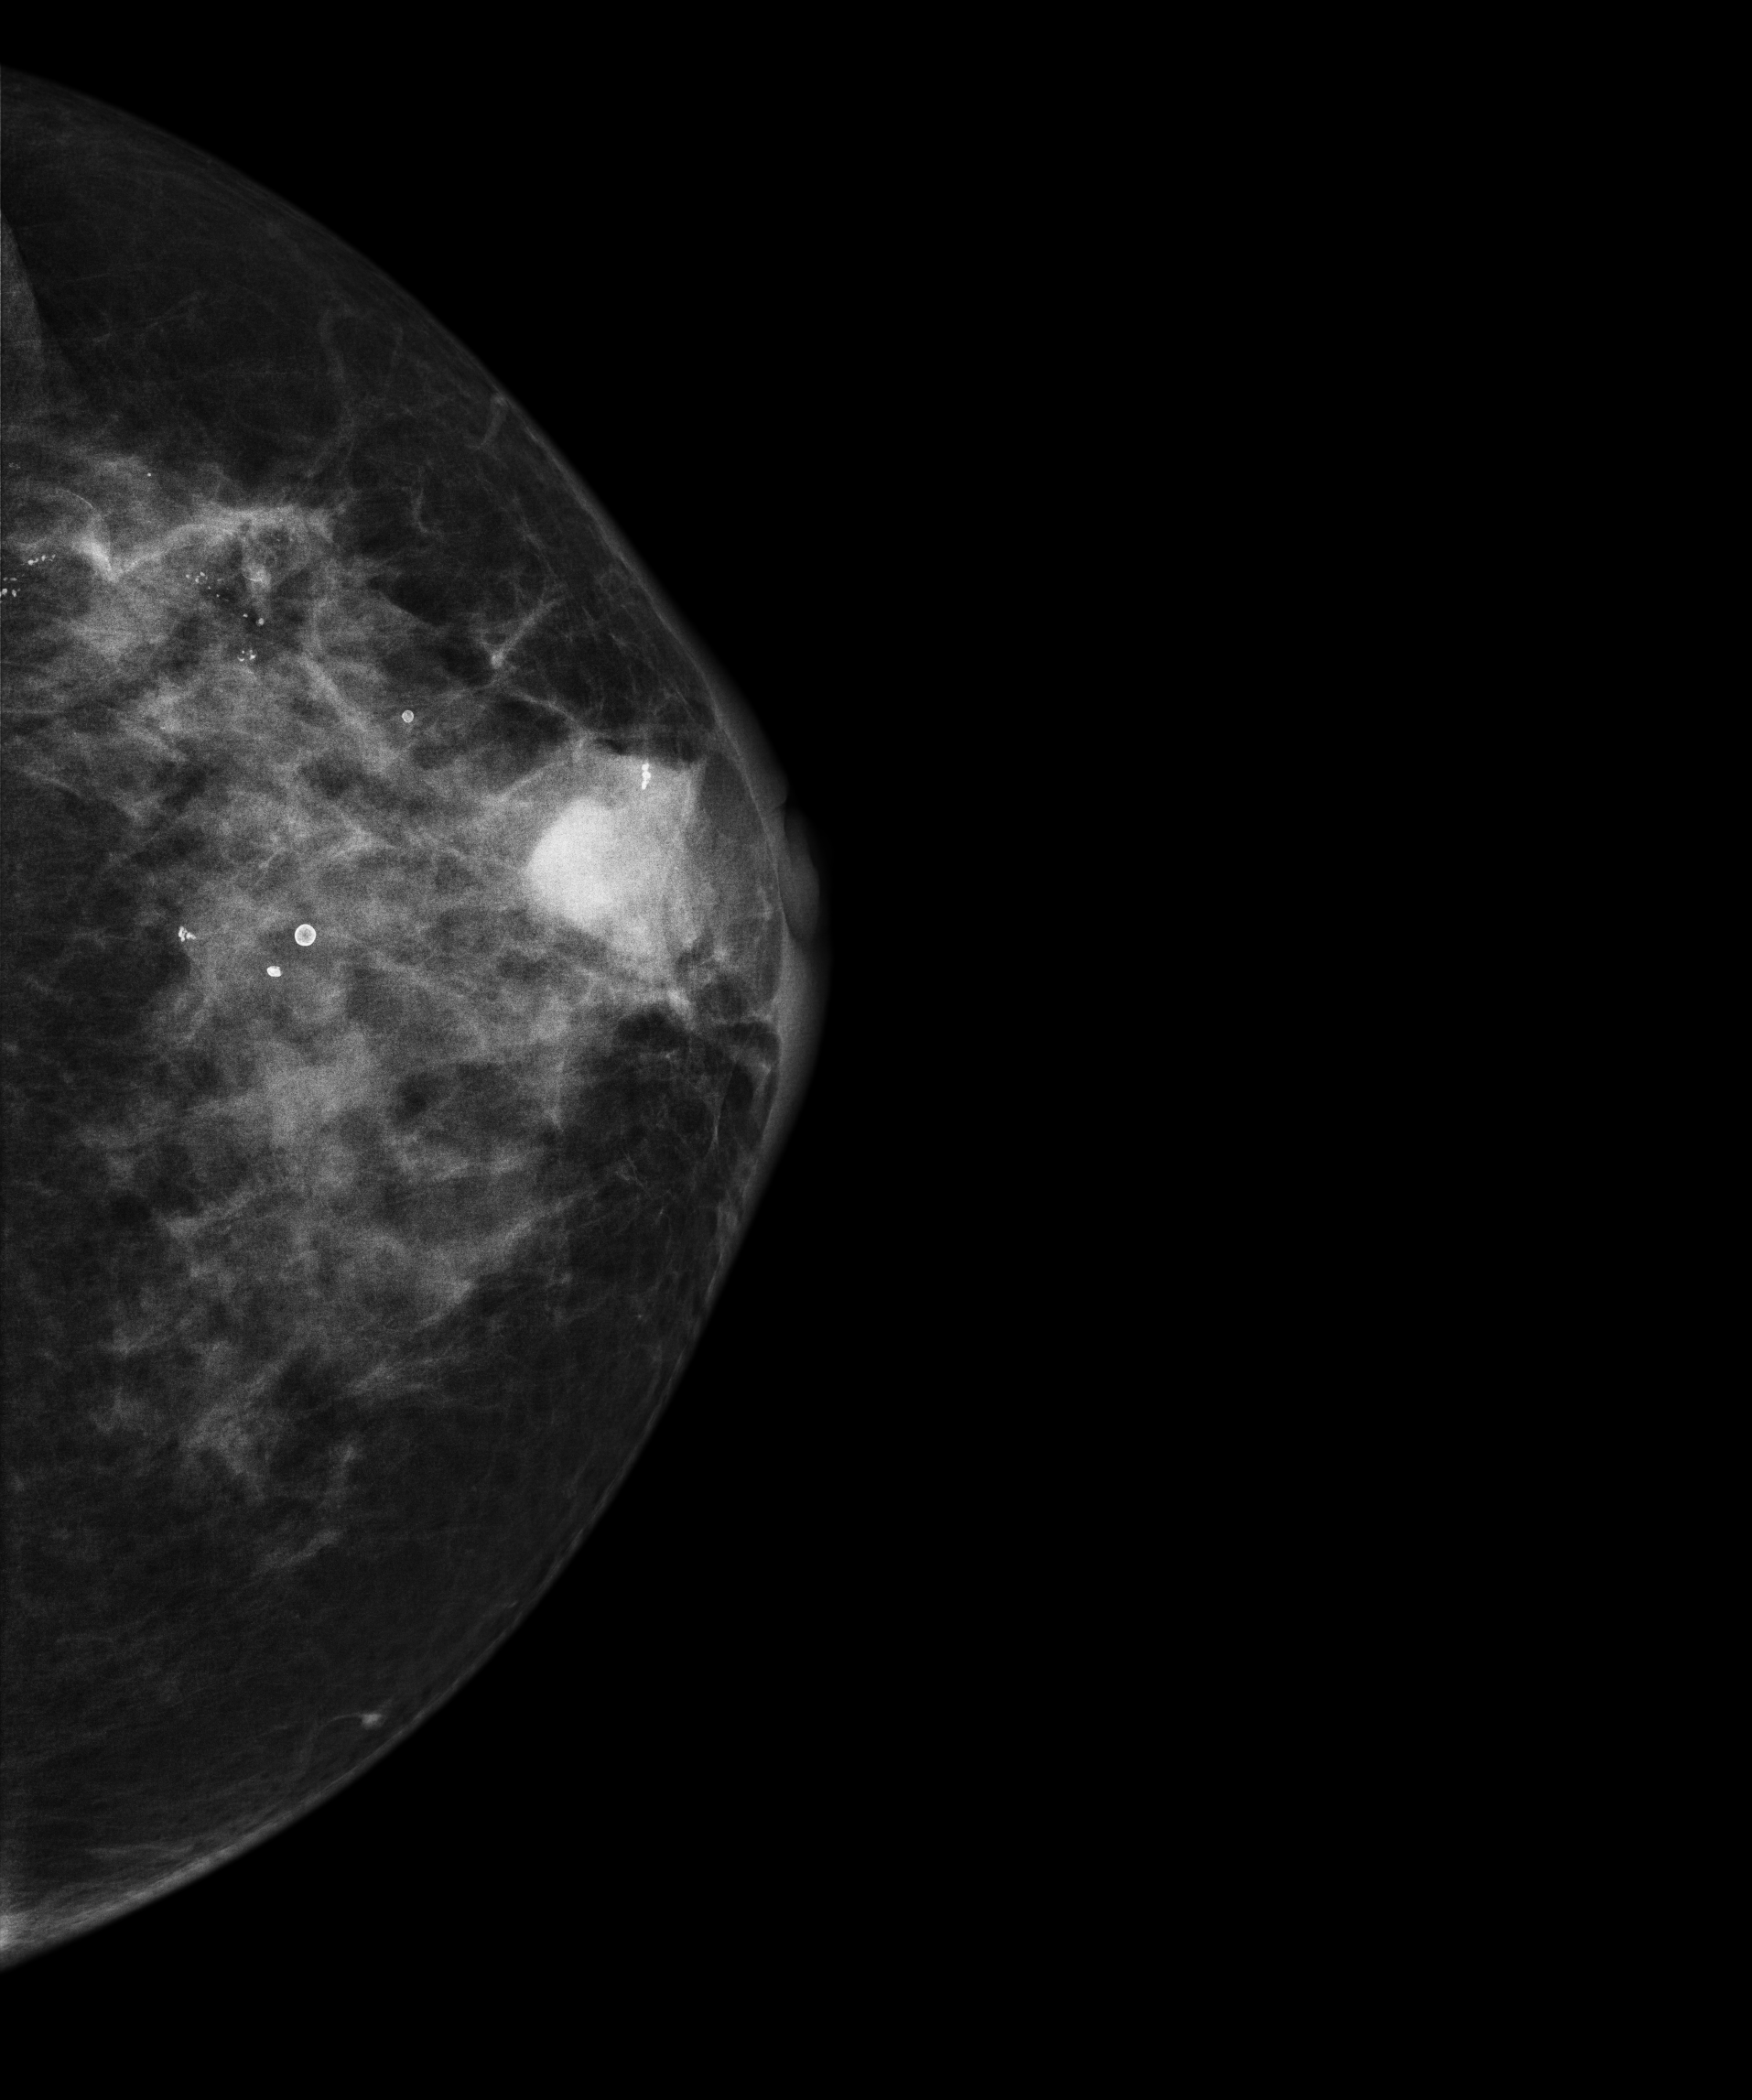
Mammogram — left cranio-caudal. Patient age 63.
This breast has a mass and calcifications, biopsy-proven malignant. Molecular subtype: HER2-enriched.